Digital mammography. Left breast, medio-lateral oblique projection. 23 y/o patient.
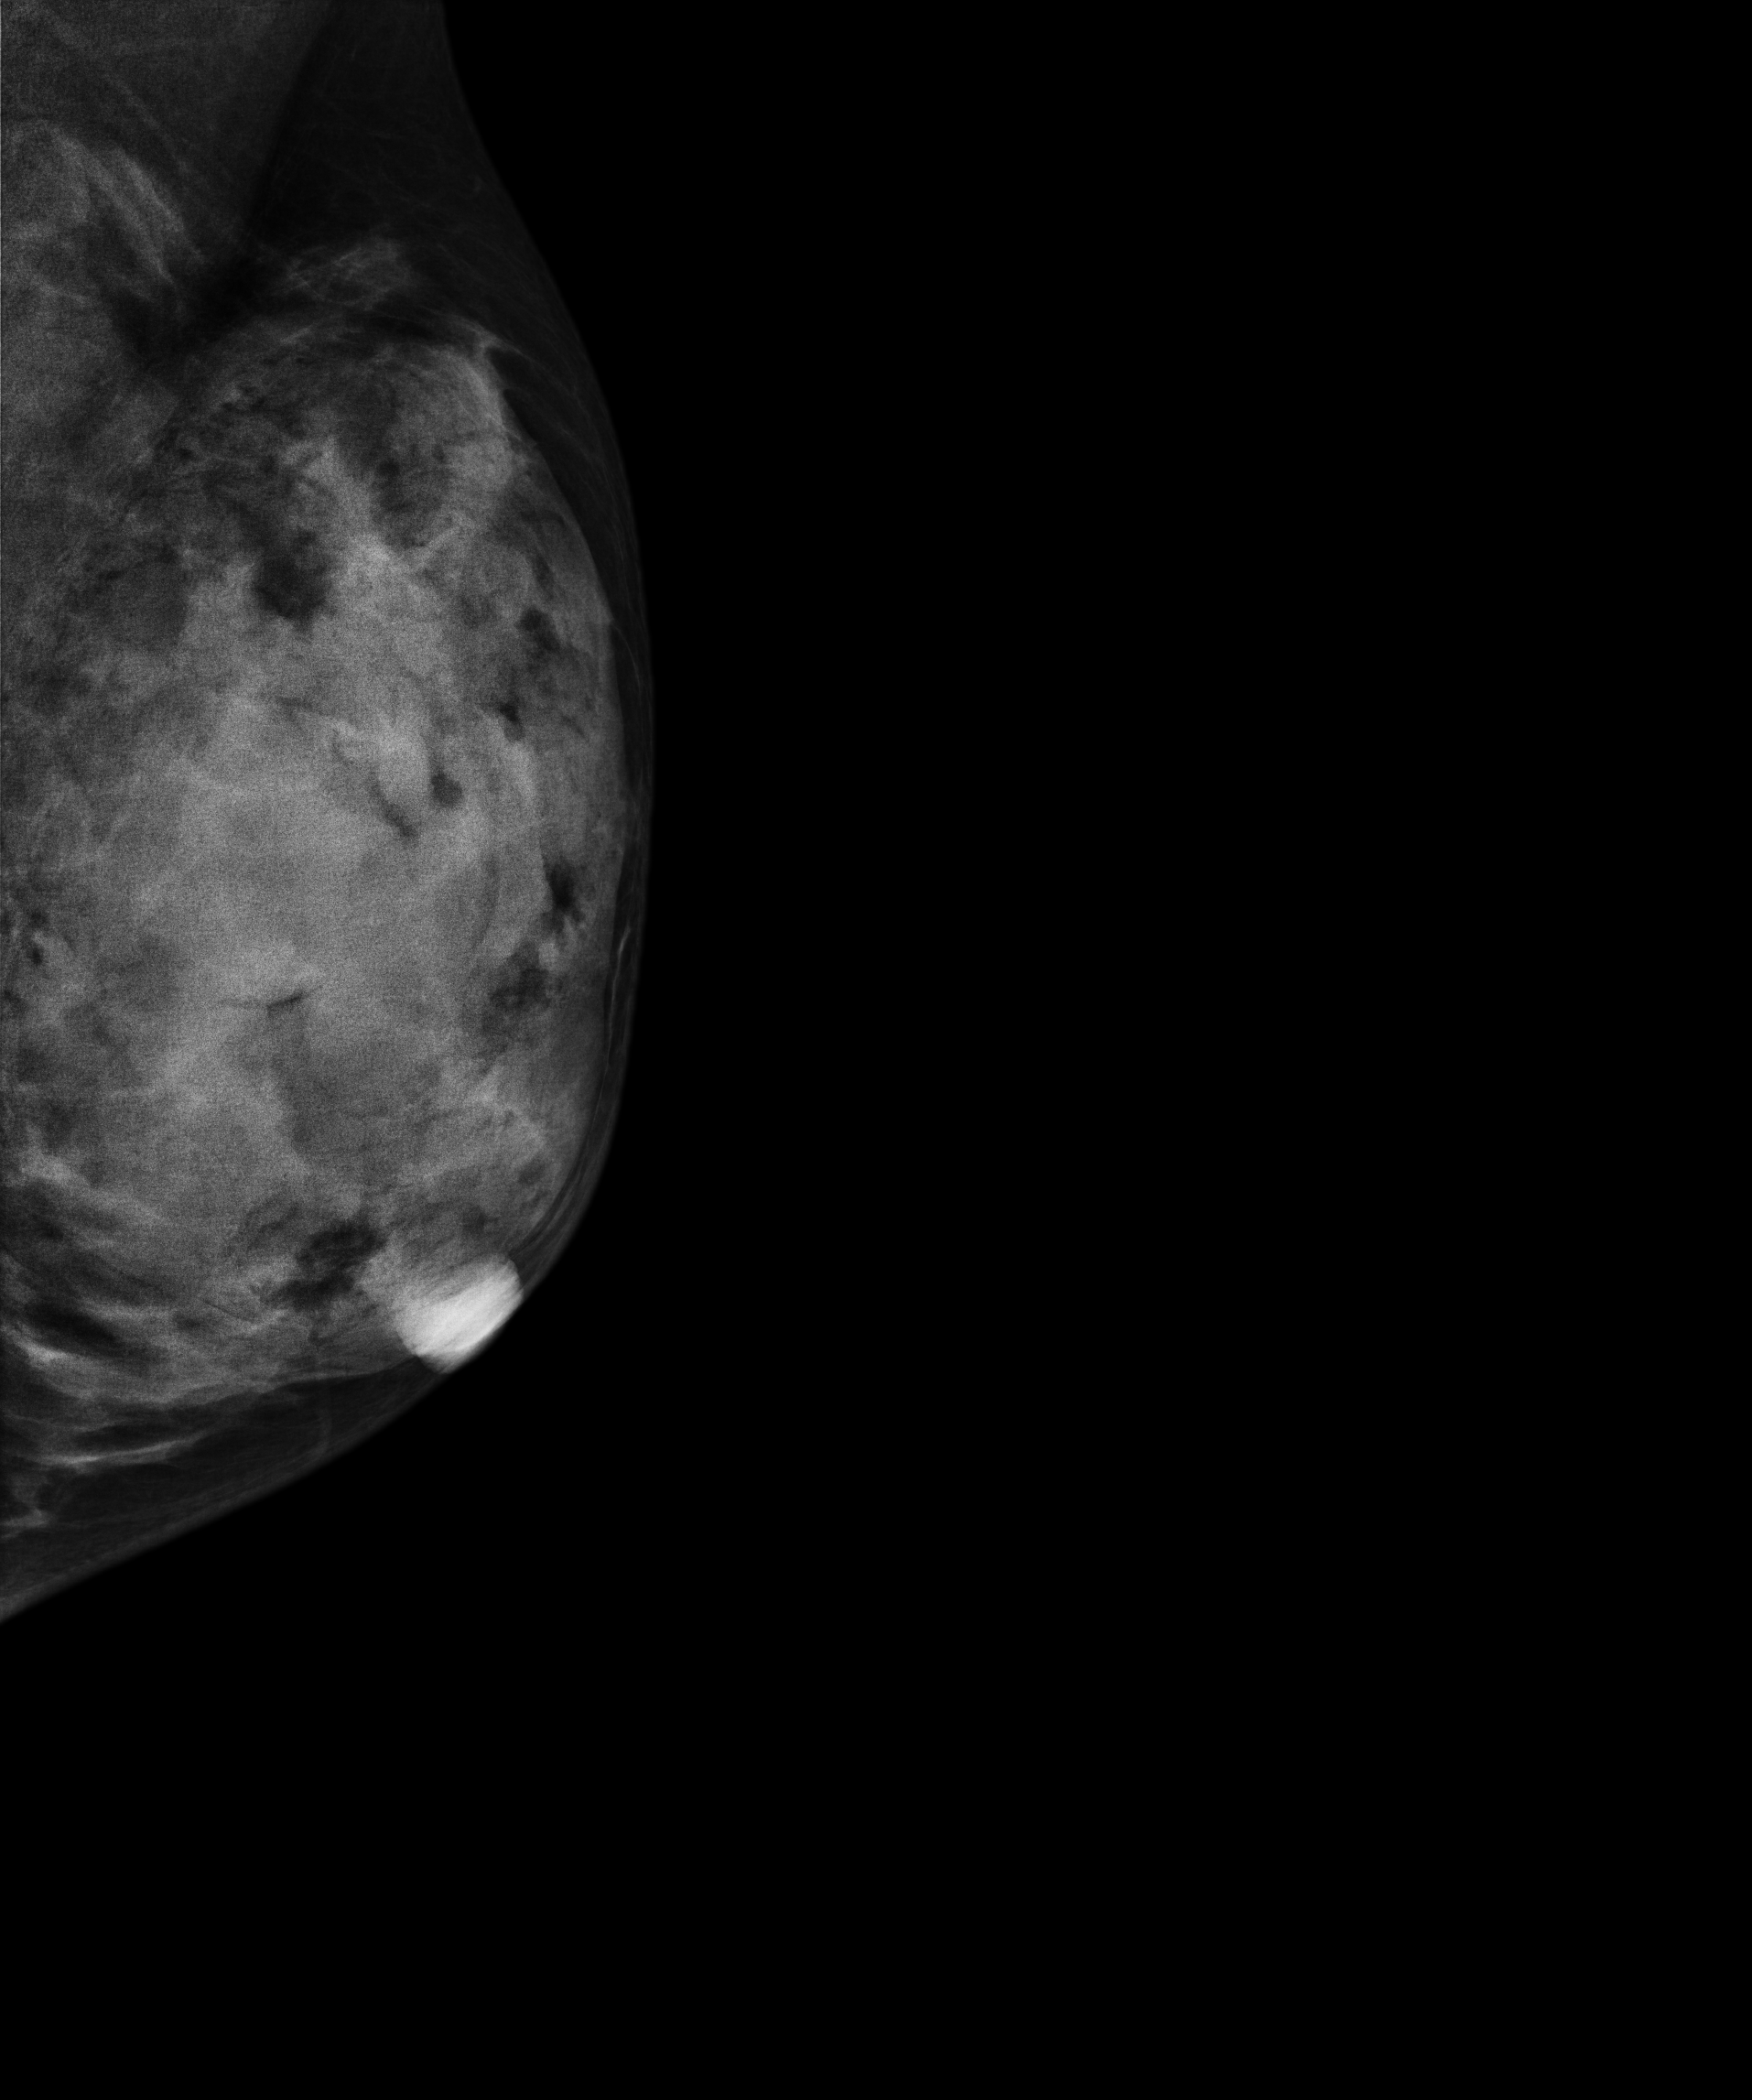
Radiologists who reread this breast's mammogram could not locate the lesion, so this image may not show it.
This breast has a mass, biopsy-confirmed benign.